Mammogram, right breast, MLO view. 48-year-old patient.
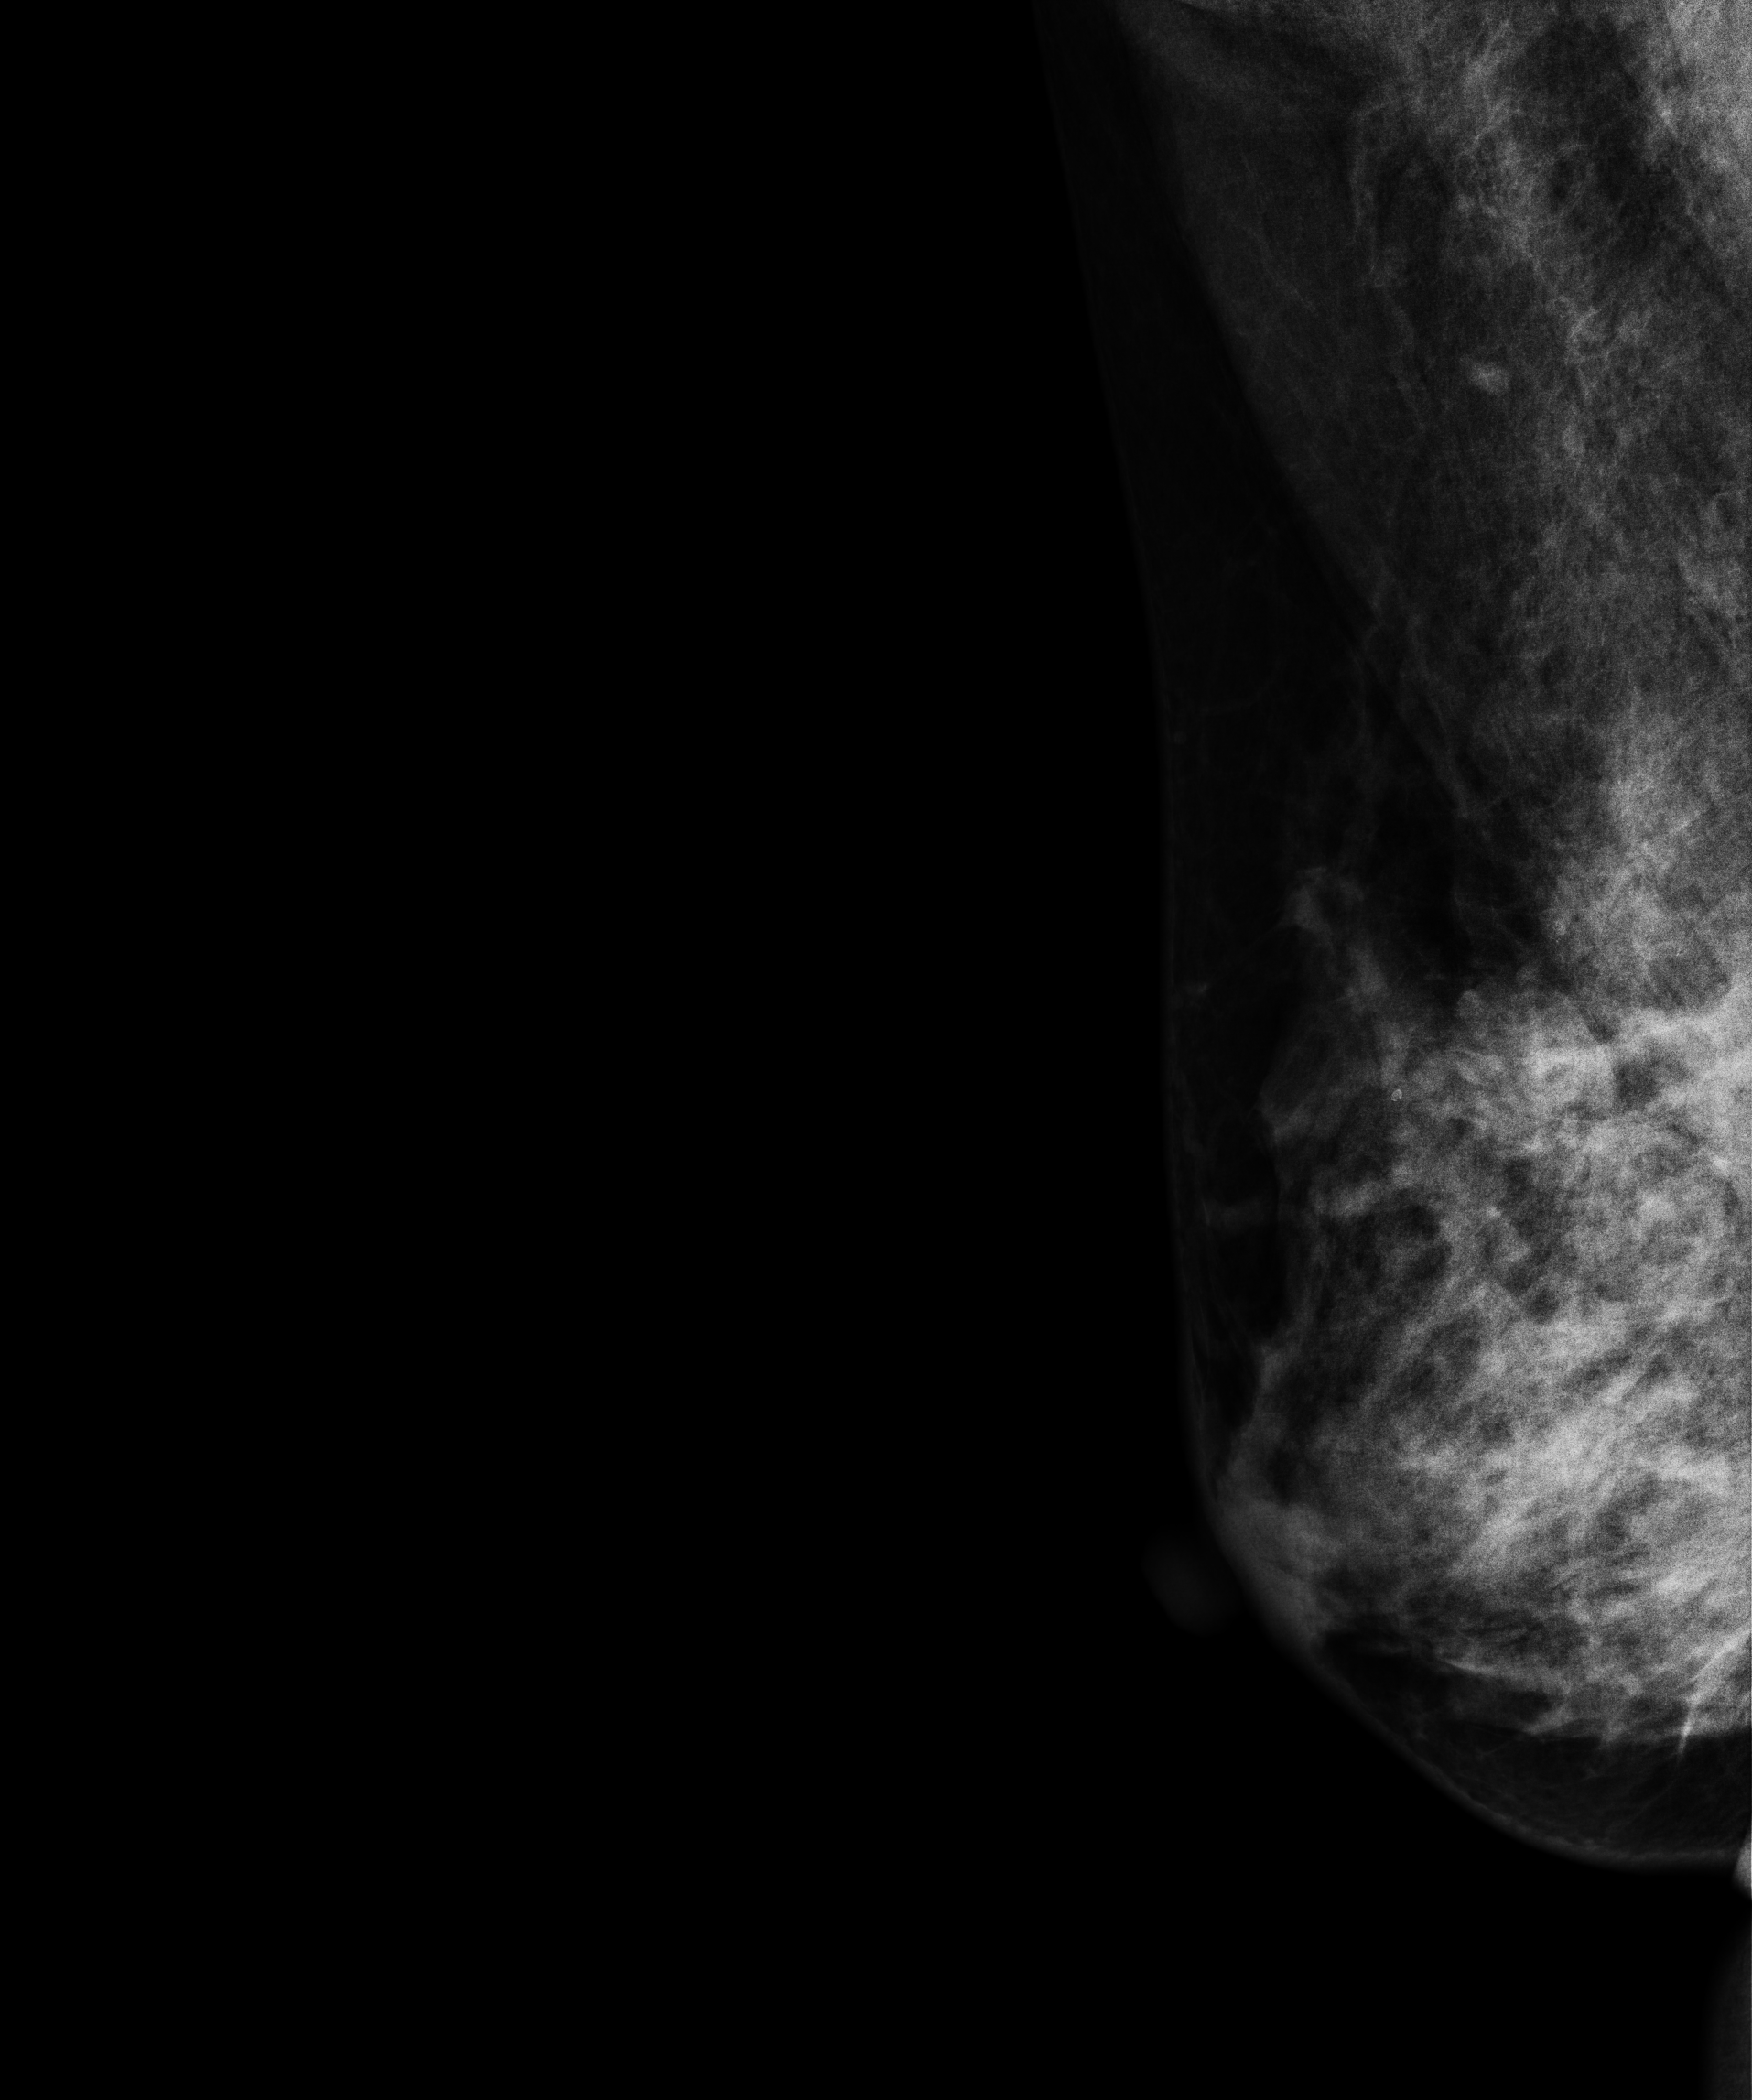
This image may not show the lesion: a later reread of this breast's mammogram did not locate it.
This breast has a mass, biopsy-confirmed benign.